Left-breast mammogram, cranio-caudal. 61 y/o patient.
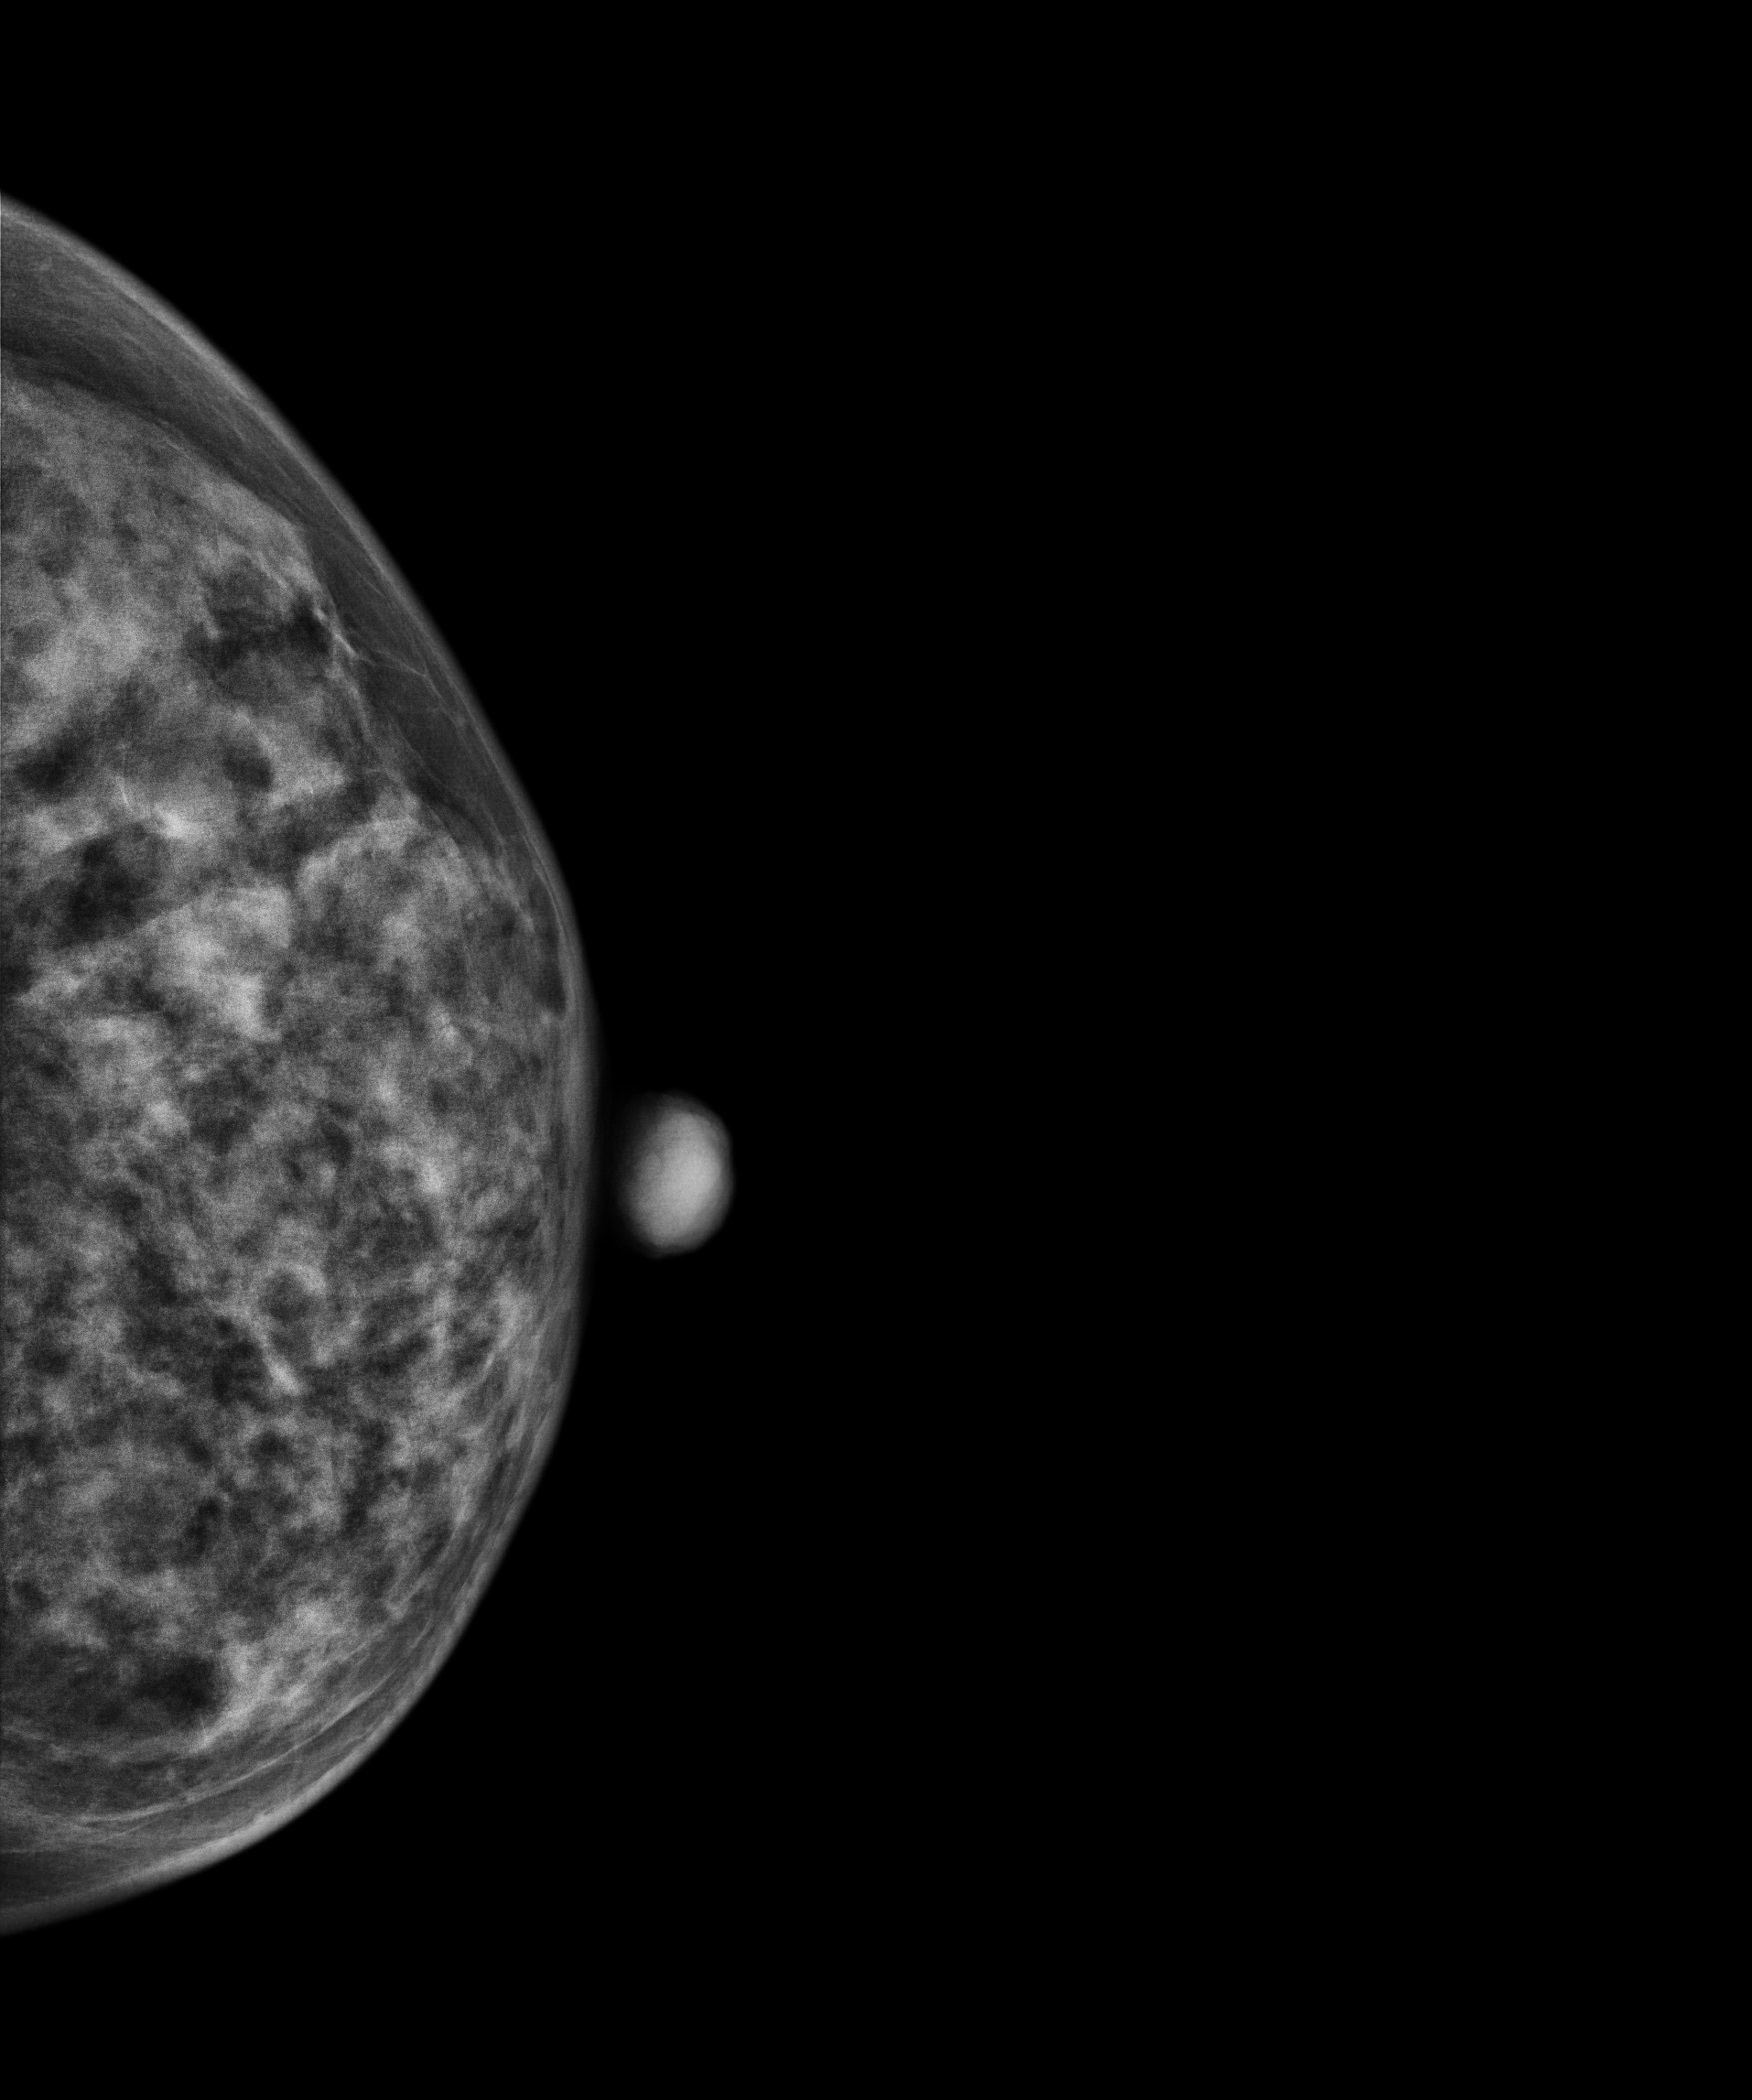
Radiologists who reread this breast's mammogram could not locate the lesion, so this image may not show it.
This breast has a mass, biopsy-confirmed malignant.